Digital mammography. Right breast, medio-lateral oblique projection. Patient age 43.
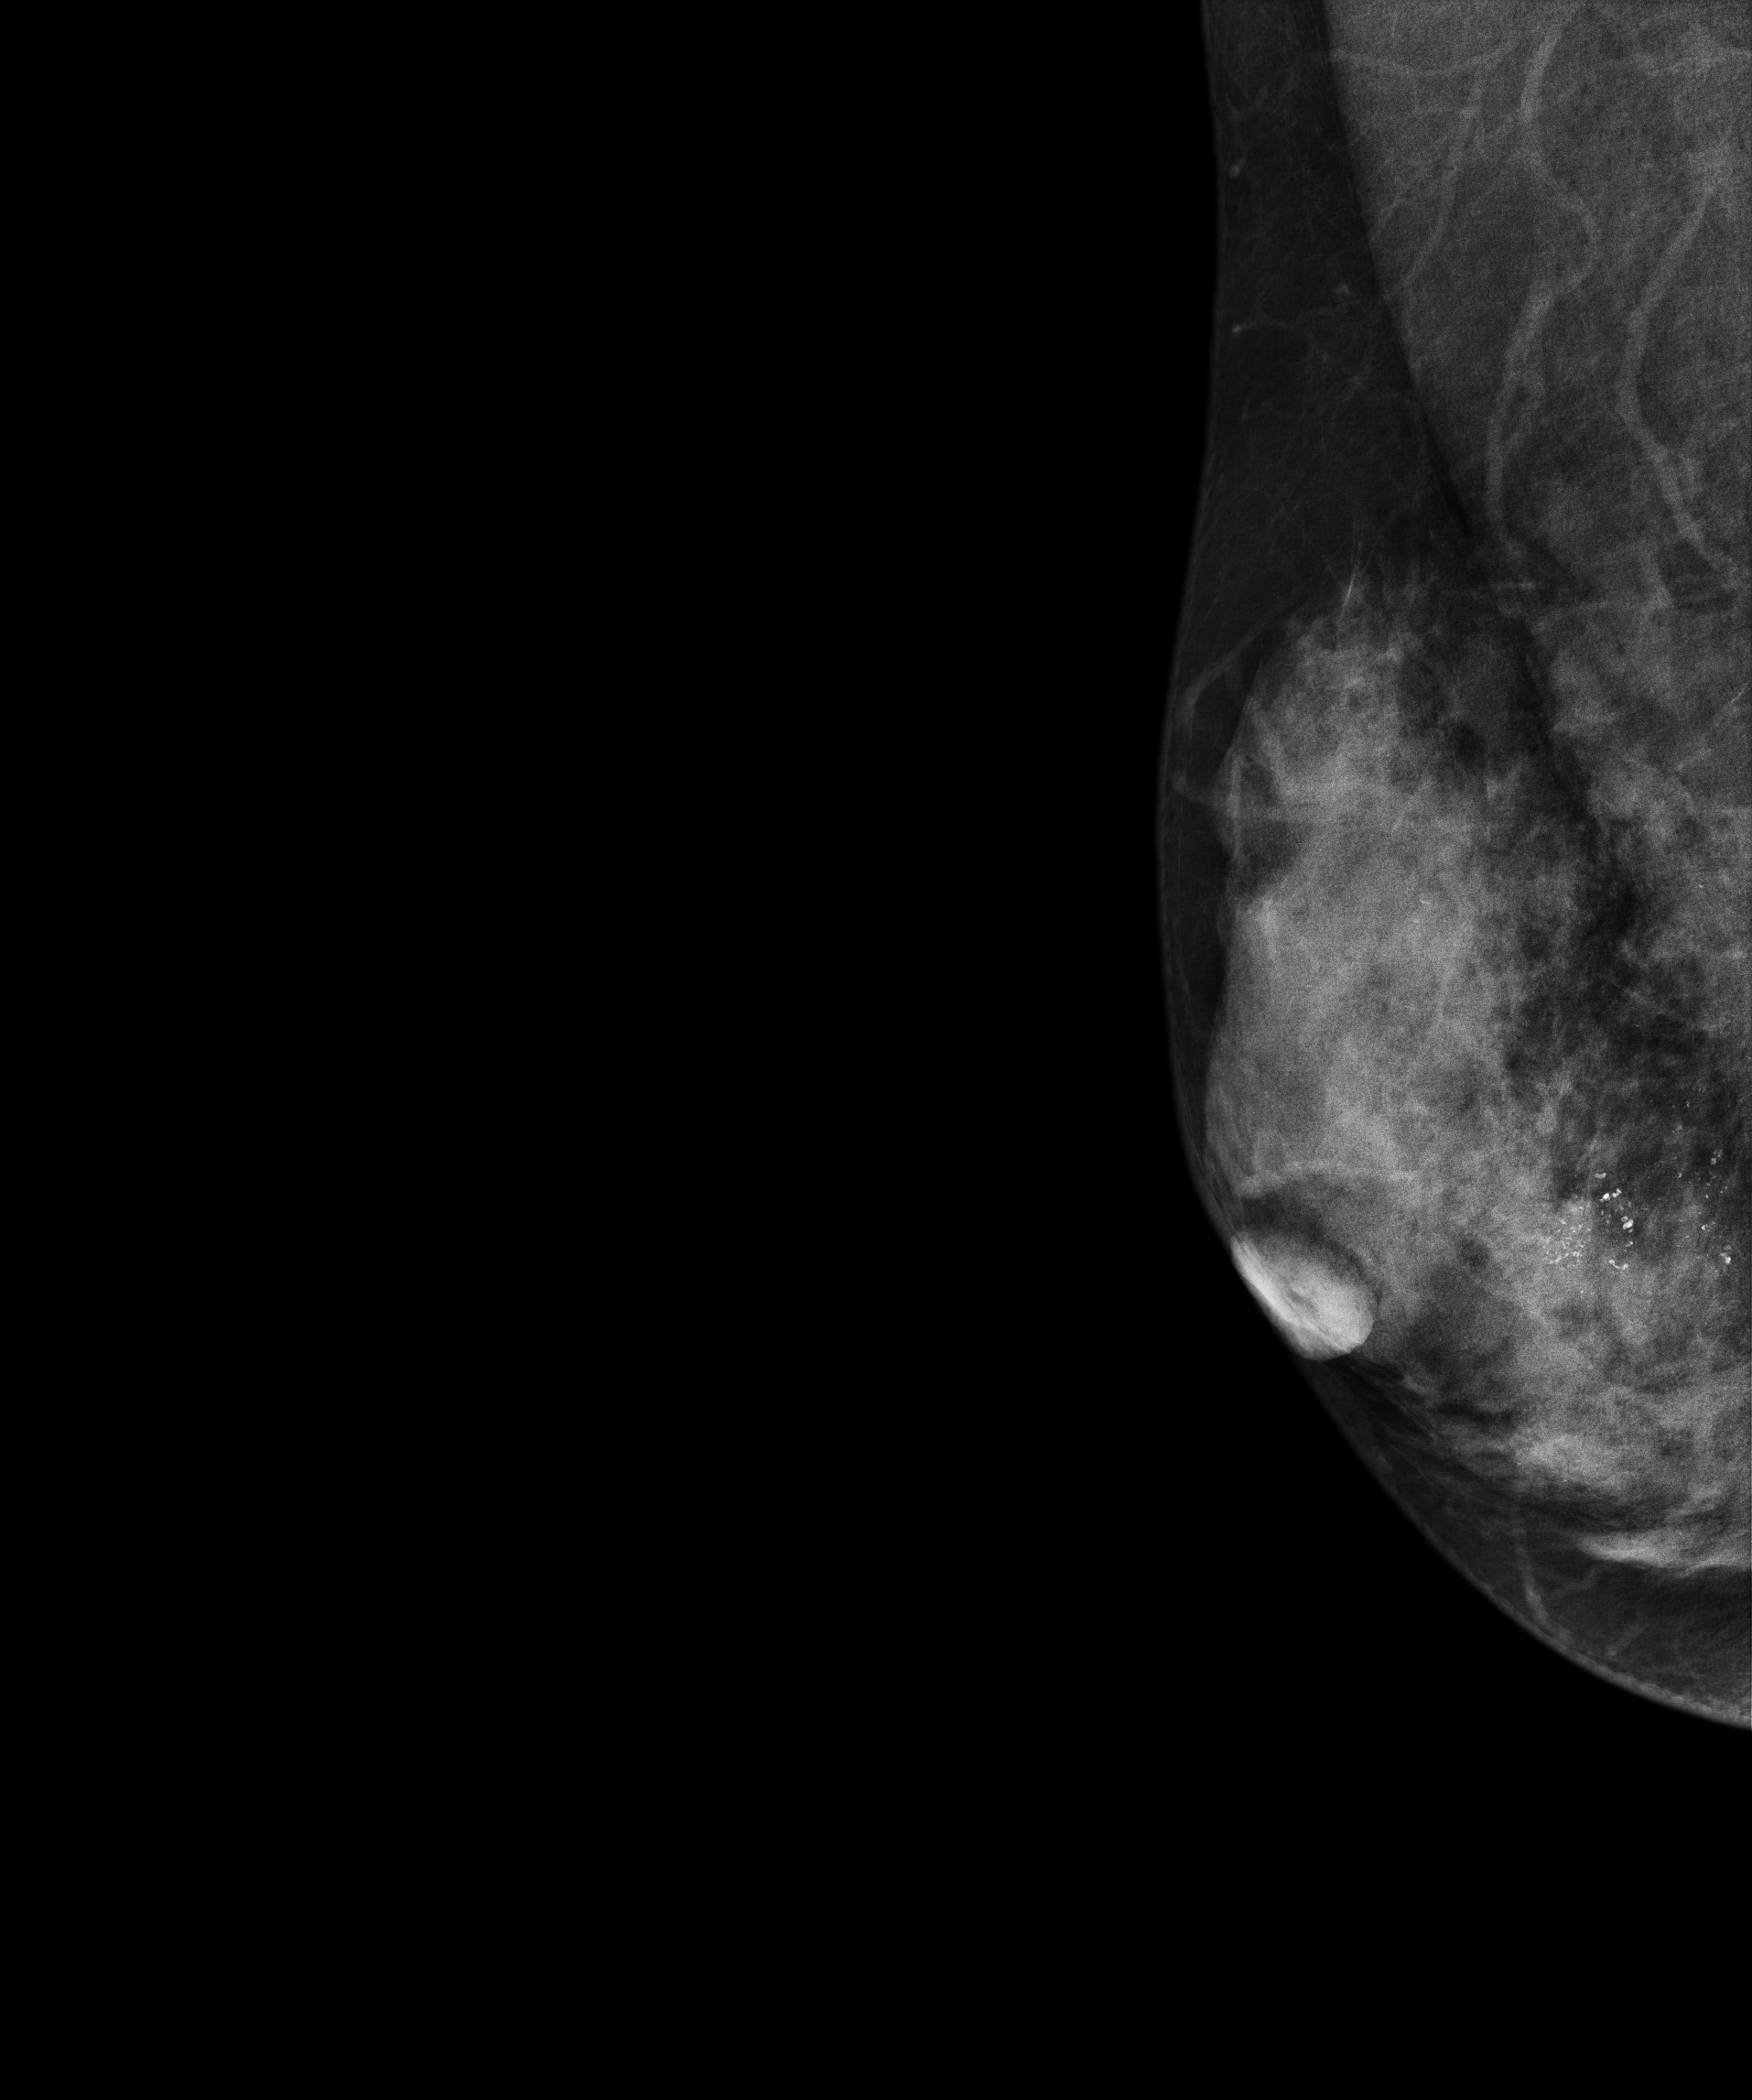
This breast has calcifications, biopsy-proven malignant. Molecular subtype: HER2-enriched.